Digital mammography. Right breast, medio-lateral oblique projection. 51-year-old patient.
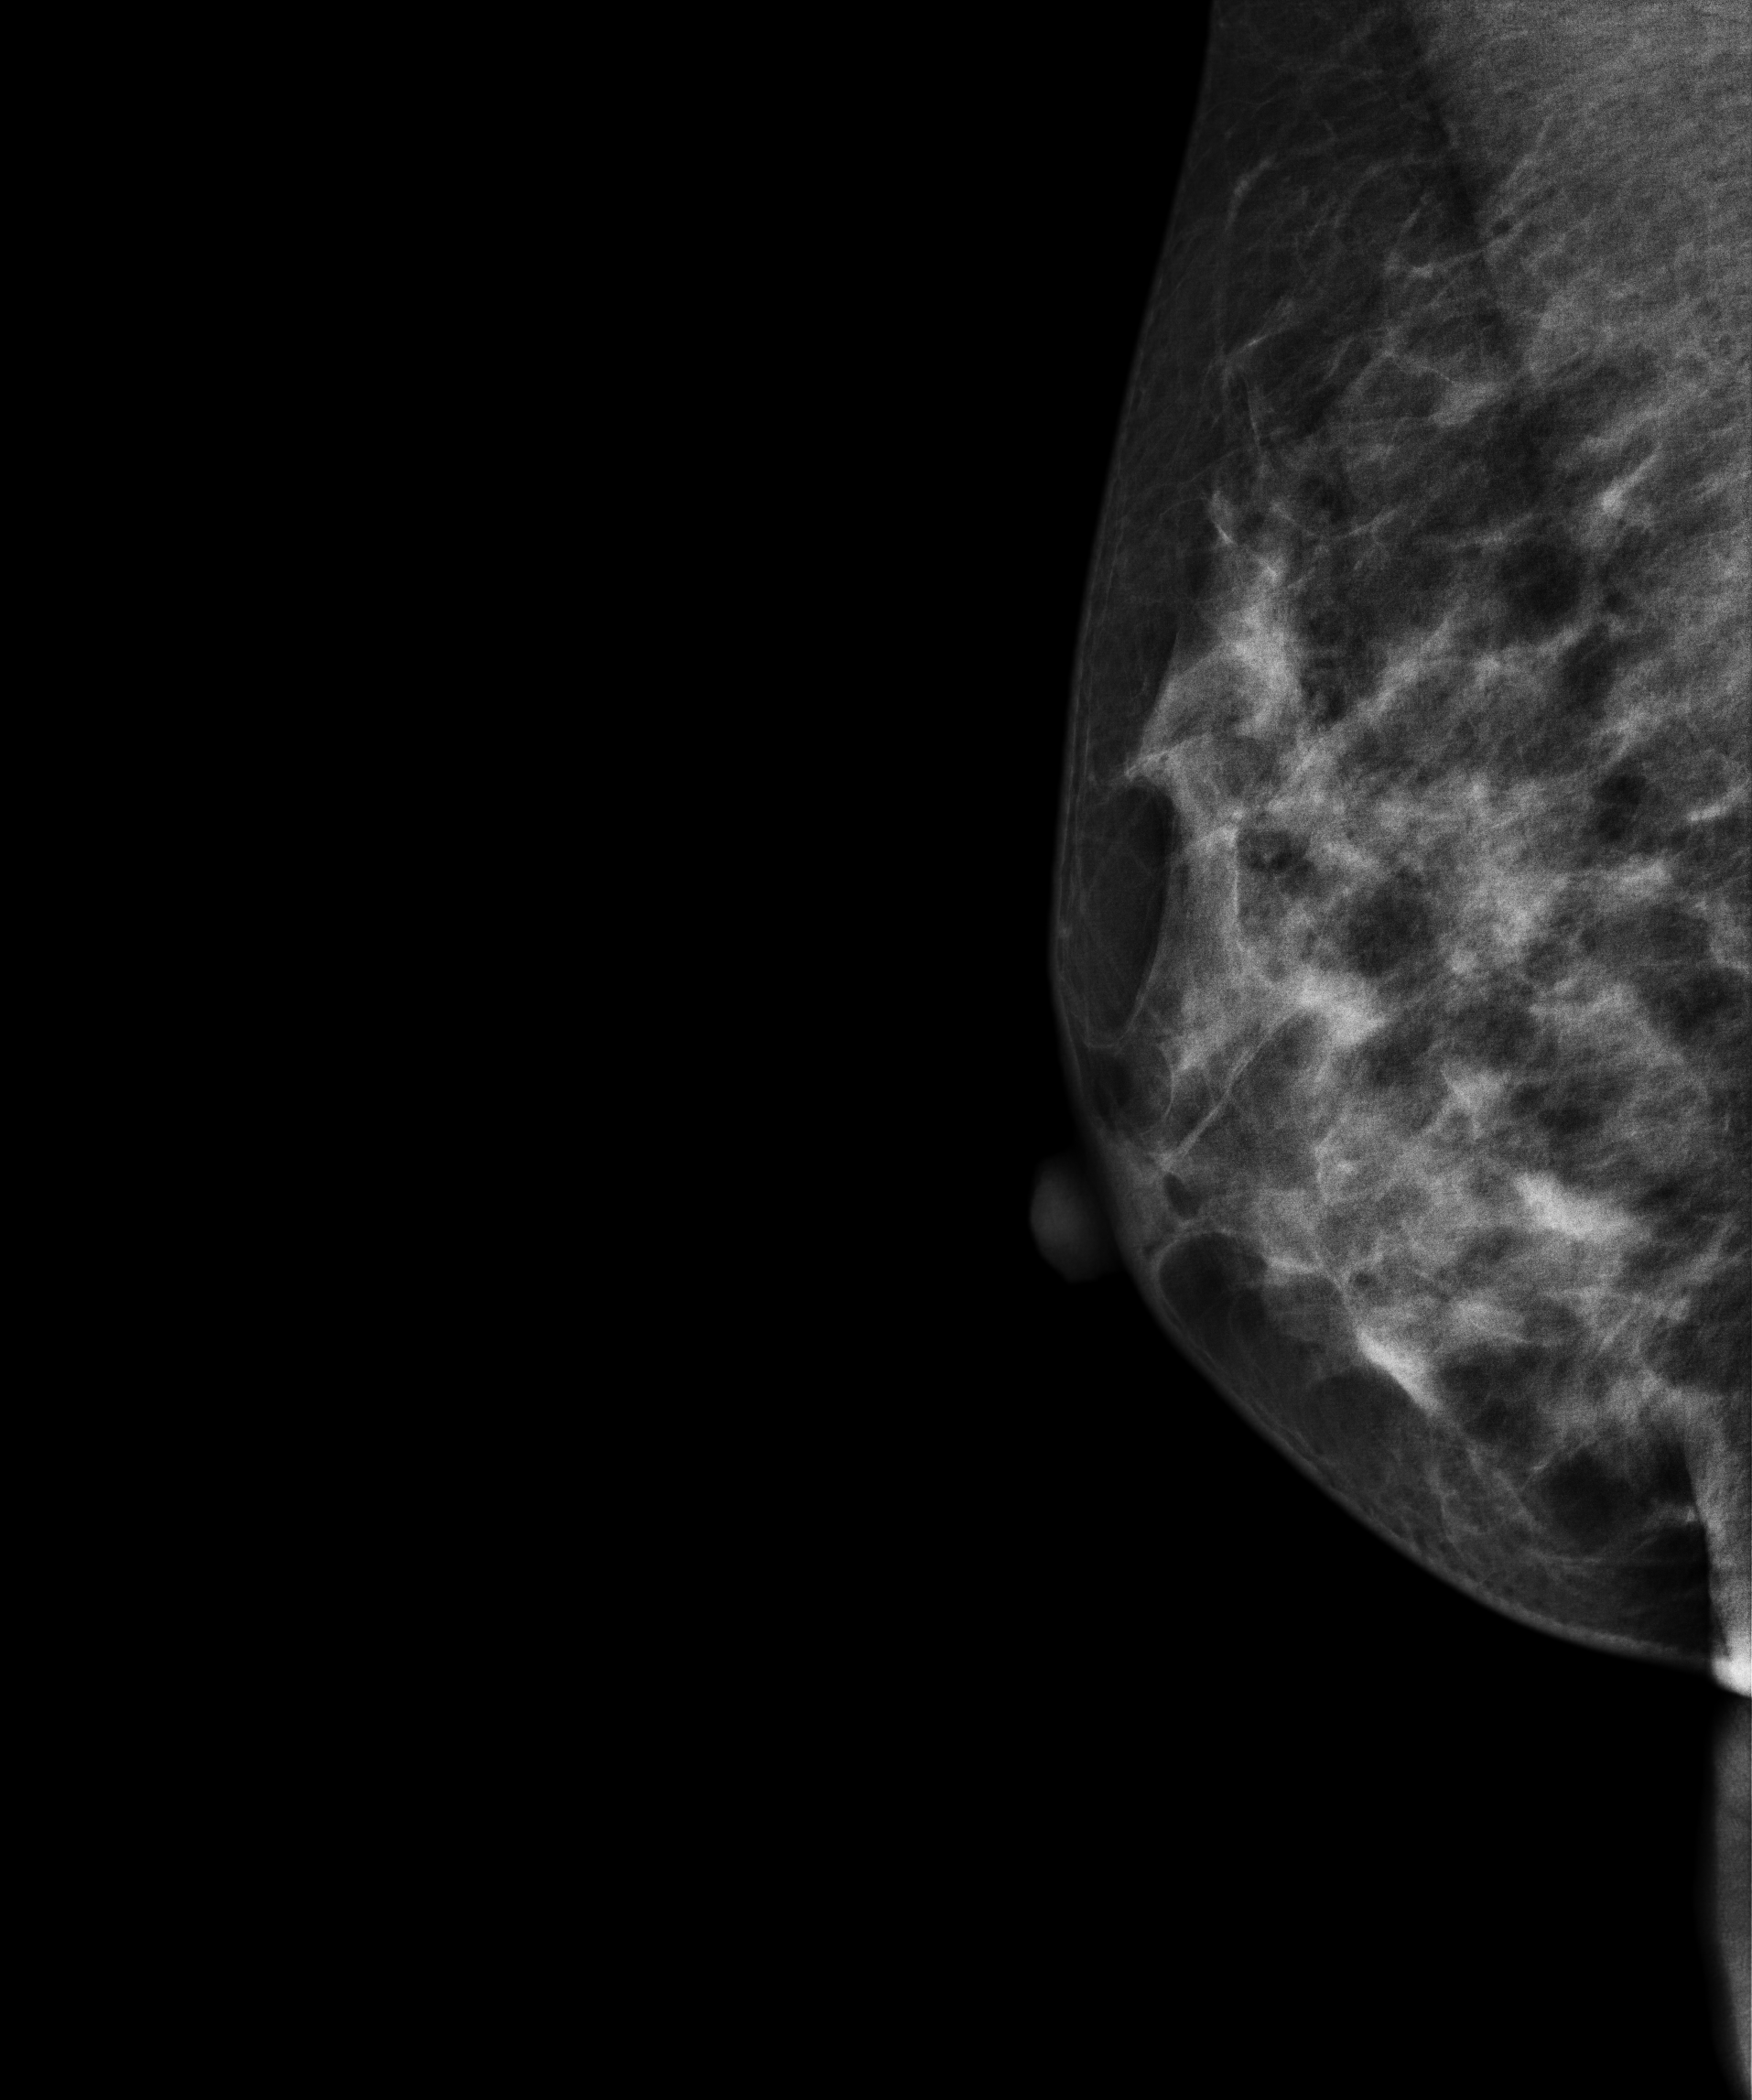
Contralateral breast — no documented abnormality on this side.